Right-breast mammogram, cranio-caudal. 30-year-old patient.
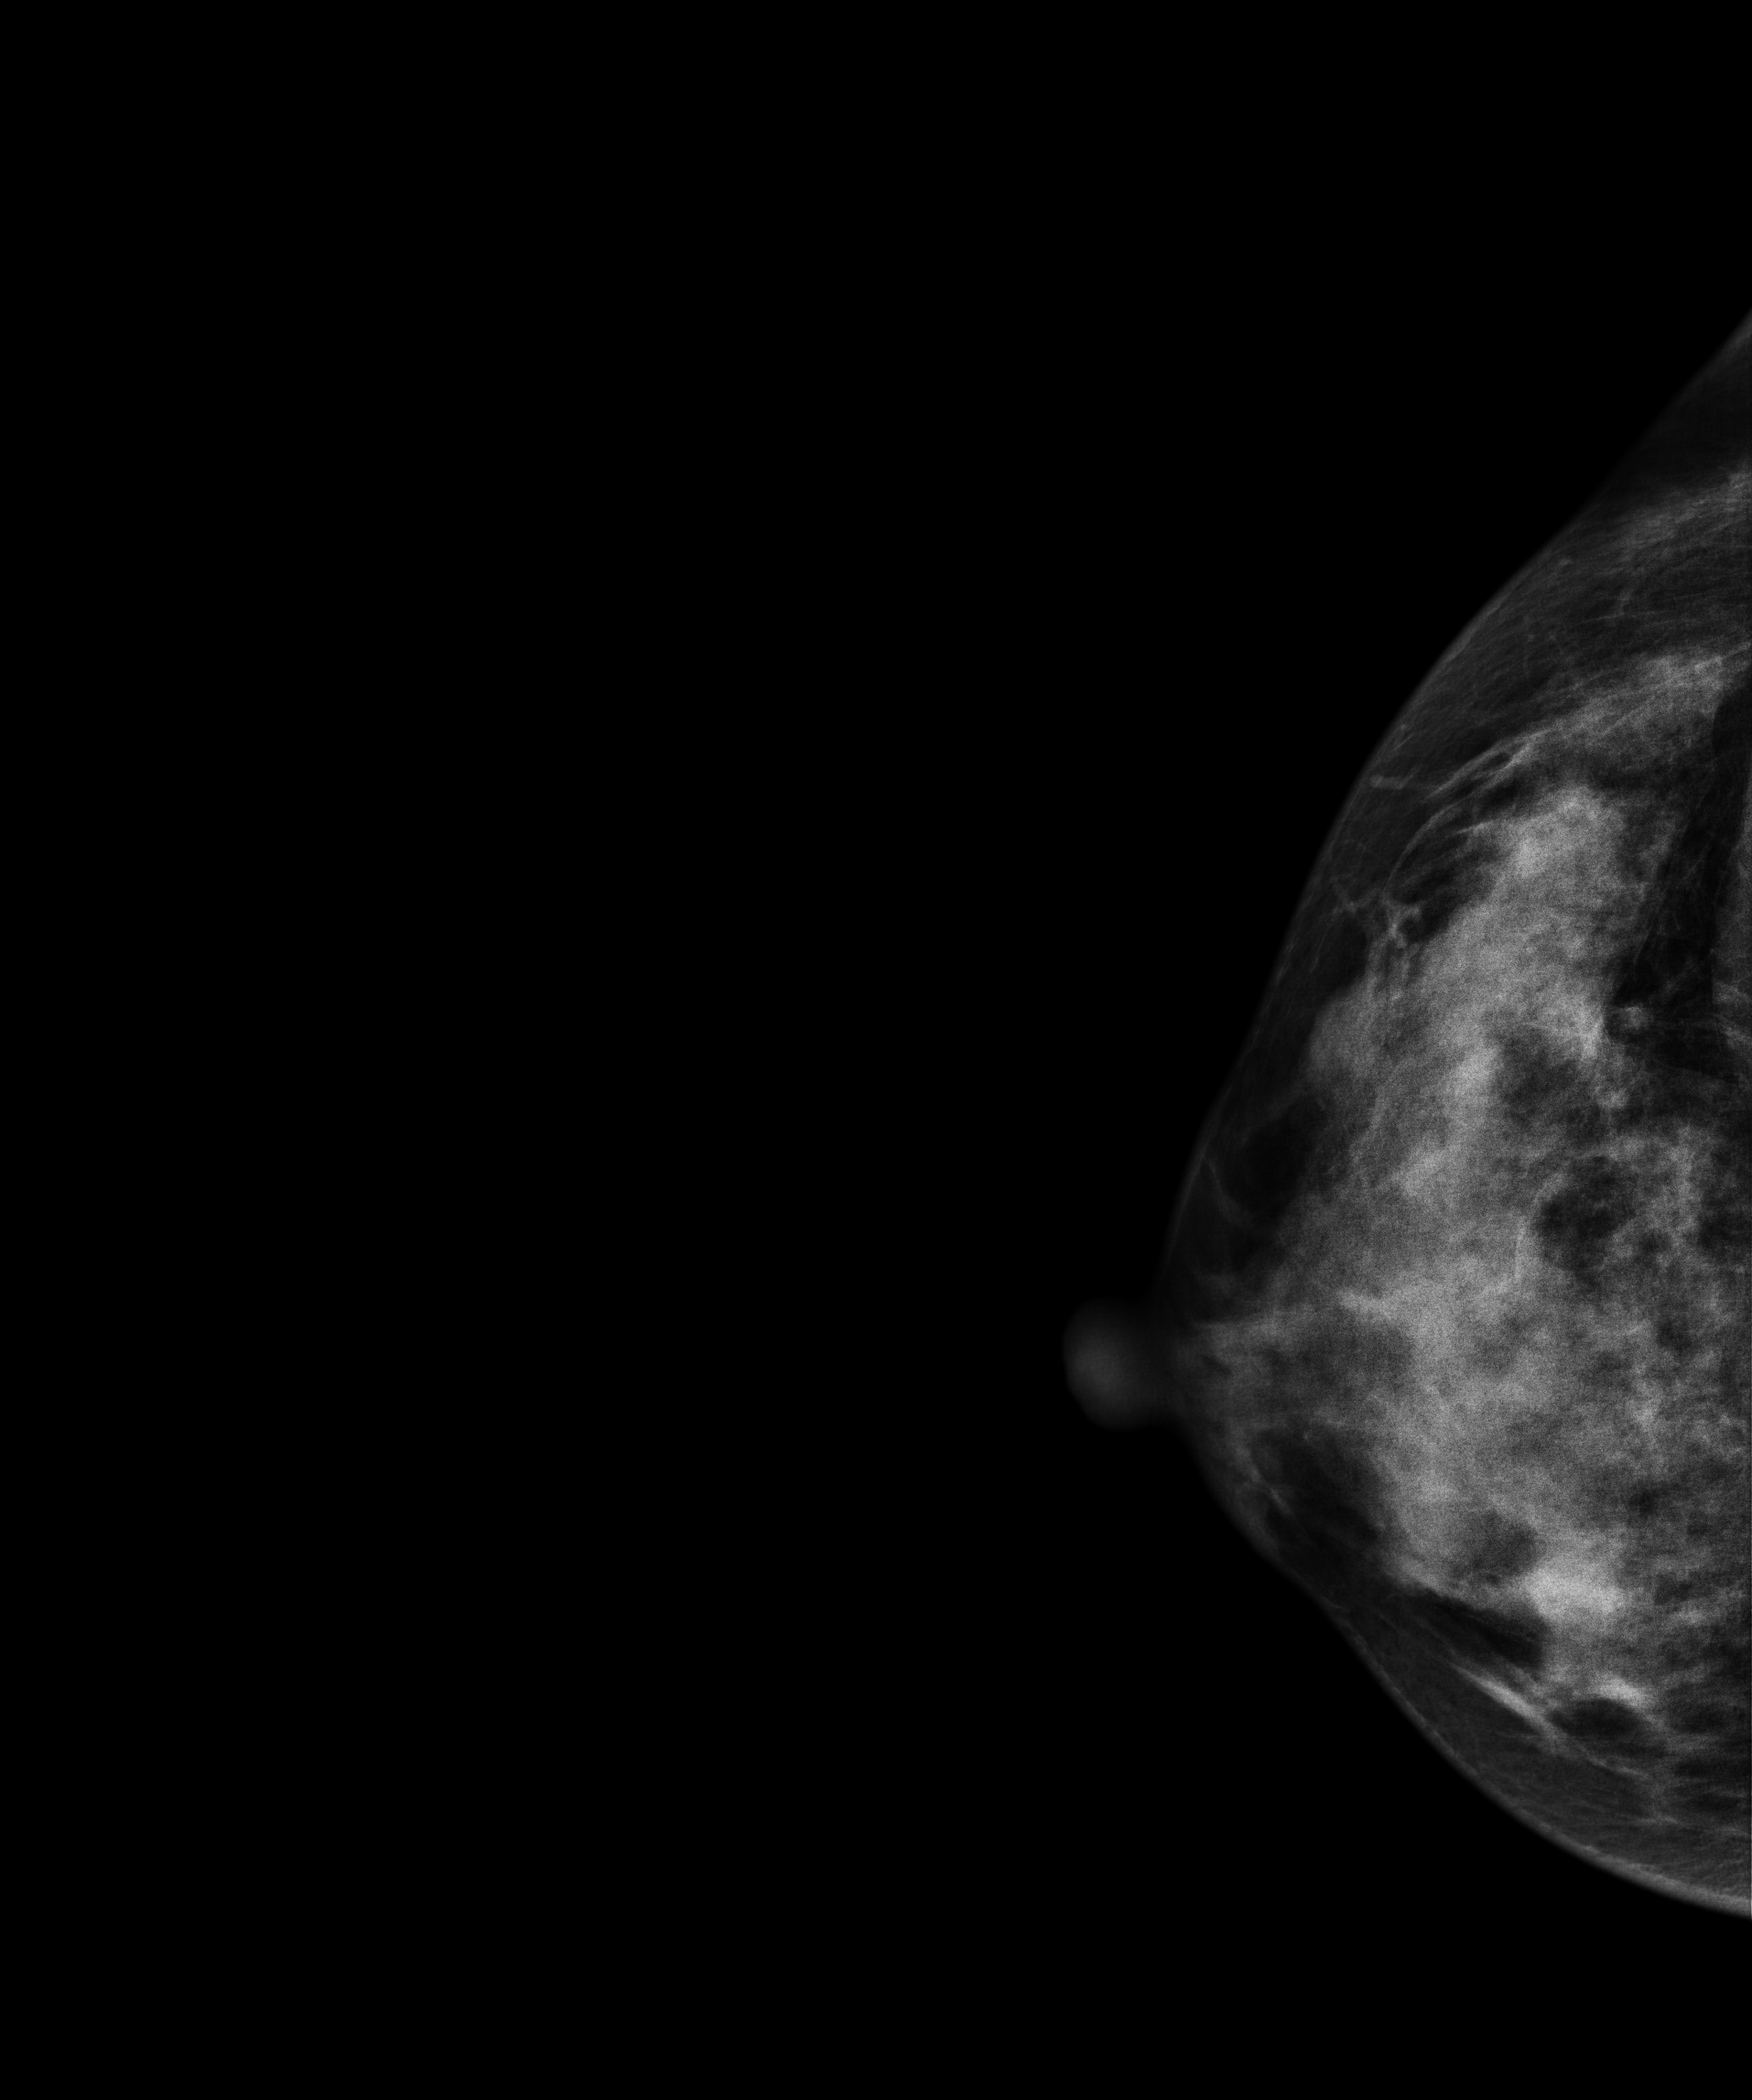
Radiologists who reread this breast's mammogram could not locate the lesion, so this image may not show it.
This breast has a mass, histologically confirmed benign.